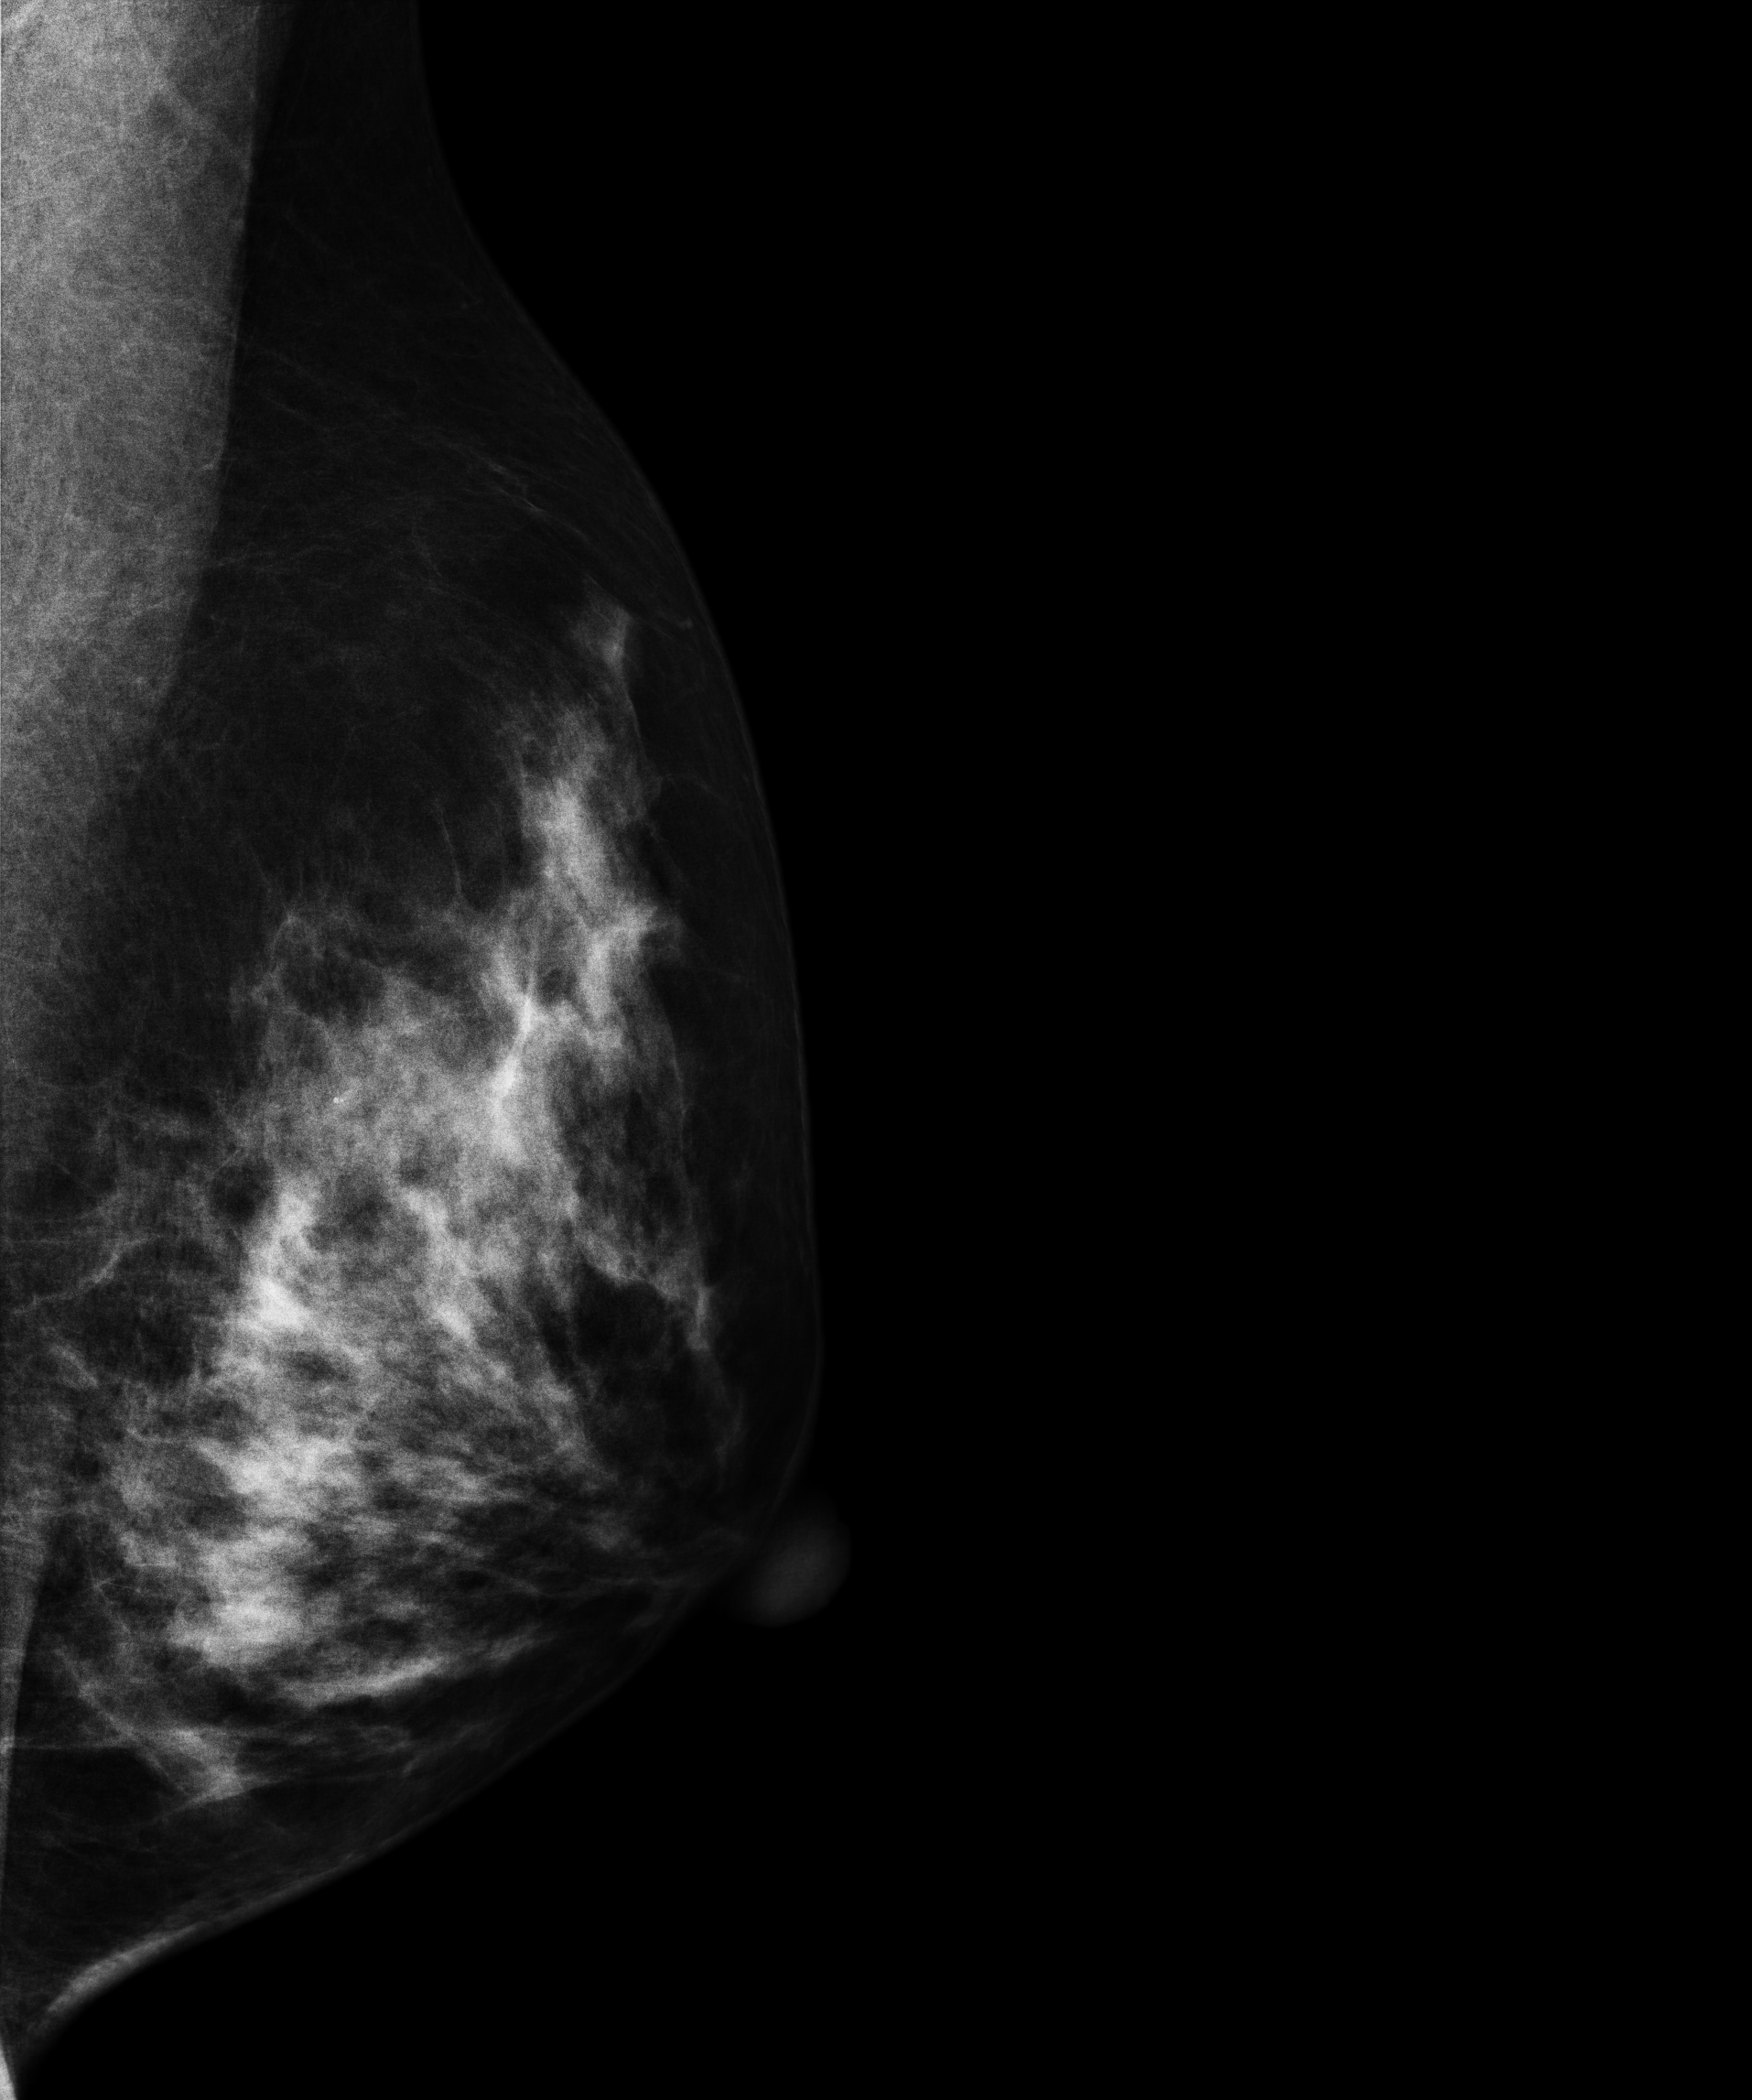
Mammogram, left breast, medio-lateral oblique view. Patient age 38.
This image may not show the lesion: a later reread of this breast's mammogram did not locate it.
This breast has a mass, biopsy-confirmed benign.